Digital mammography. Right breast, CC projection. 67-year-old patient.
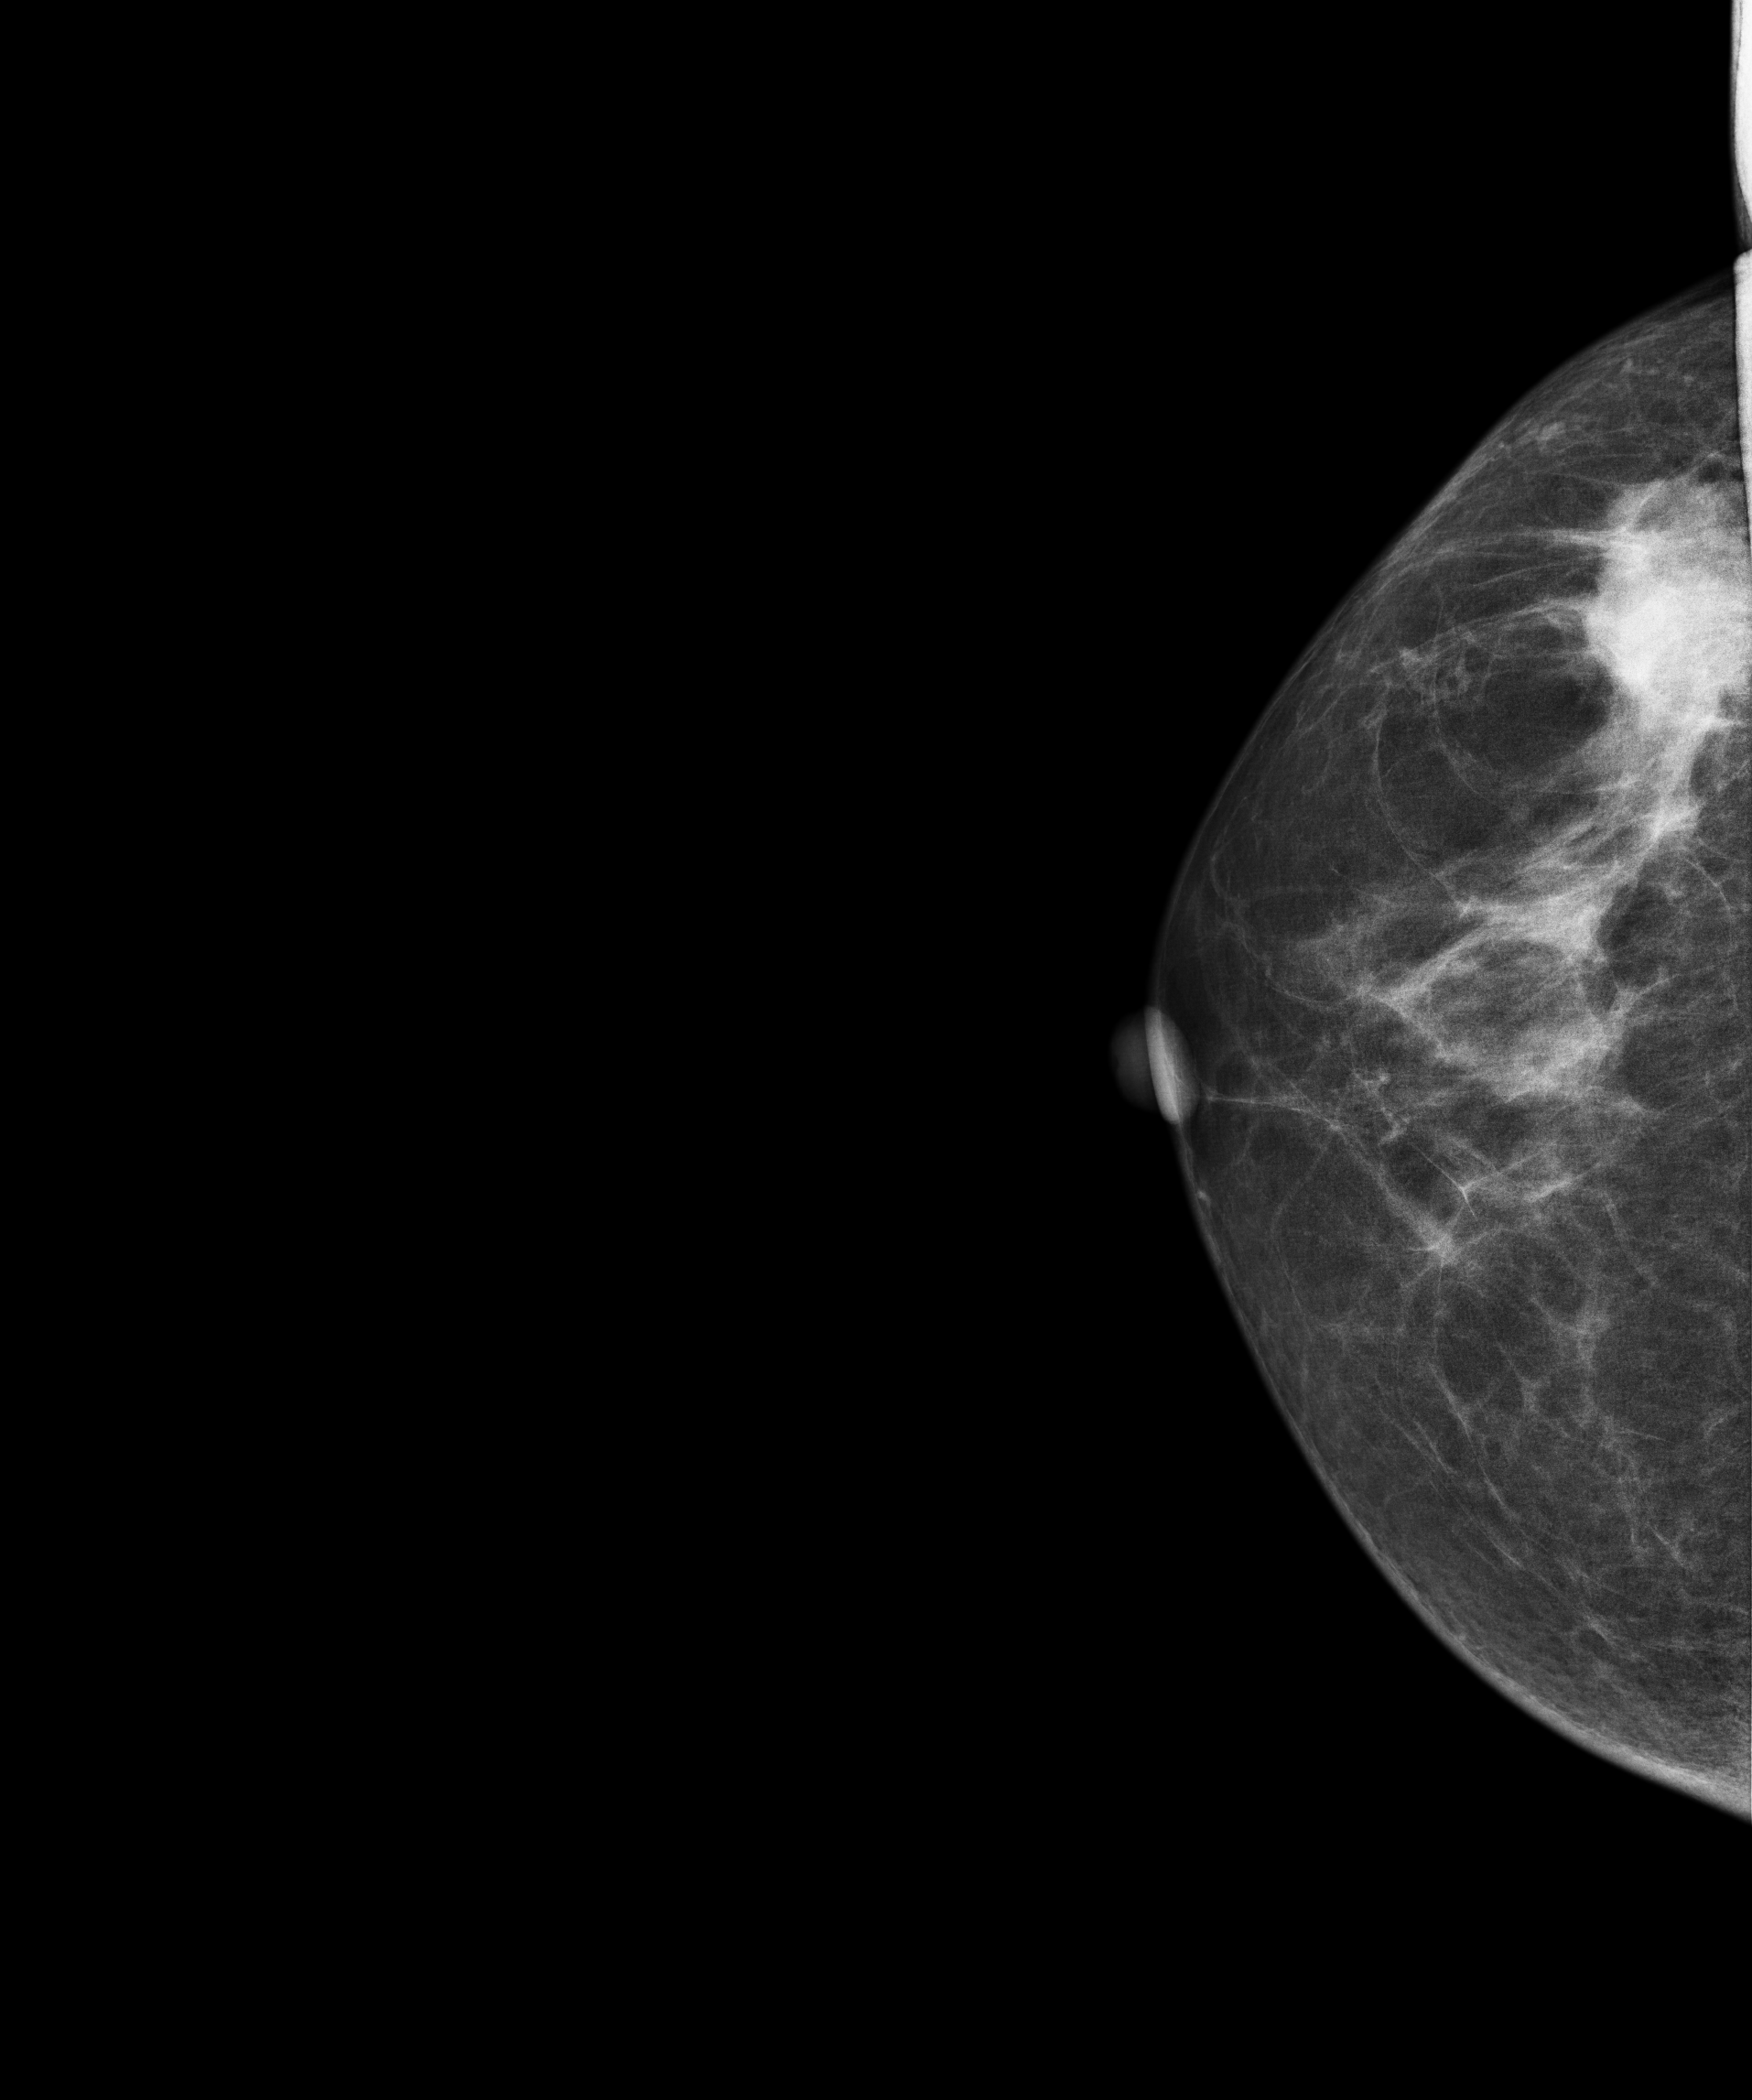
This breast has a mass, biopsy-confirmed malignant.